Left-breast mammogram, CC. 26 y/o patient.
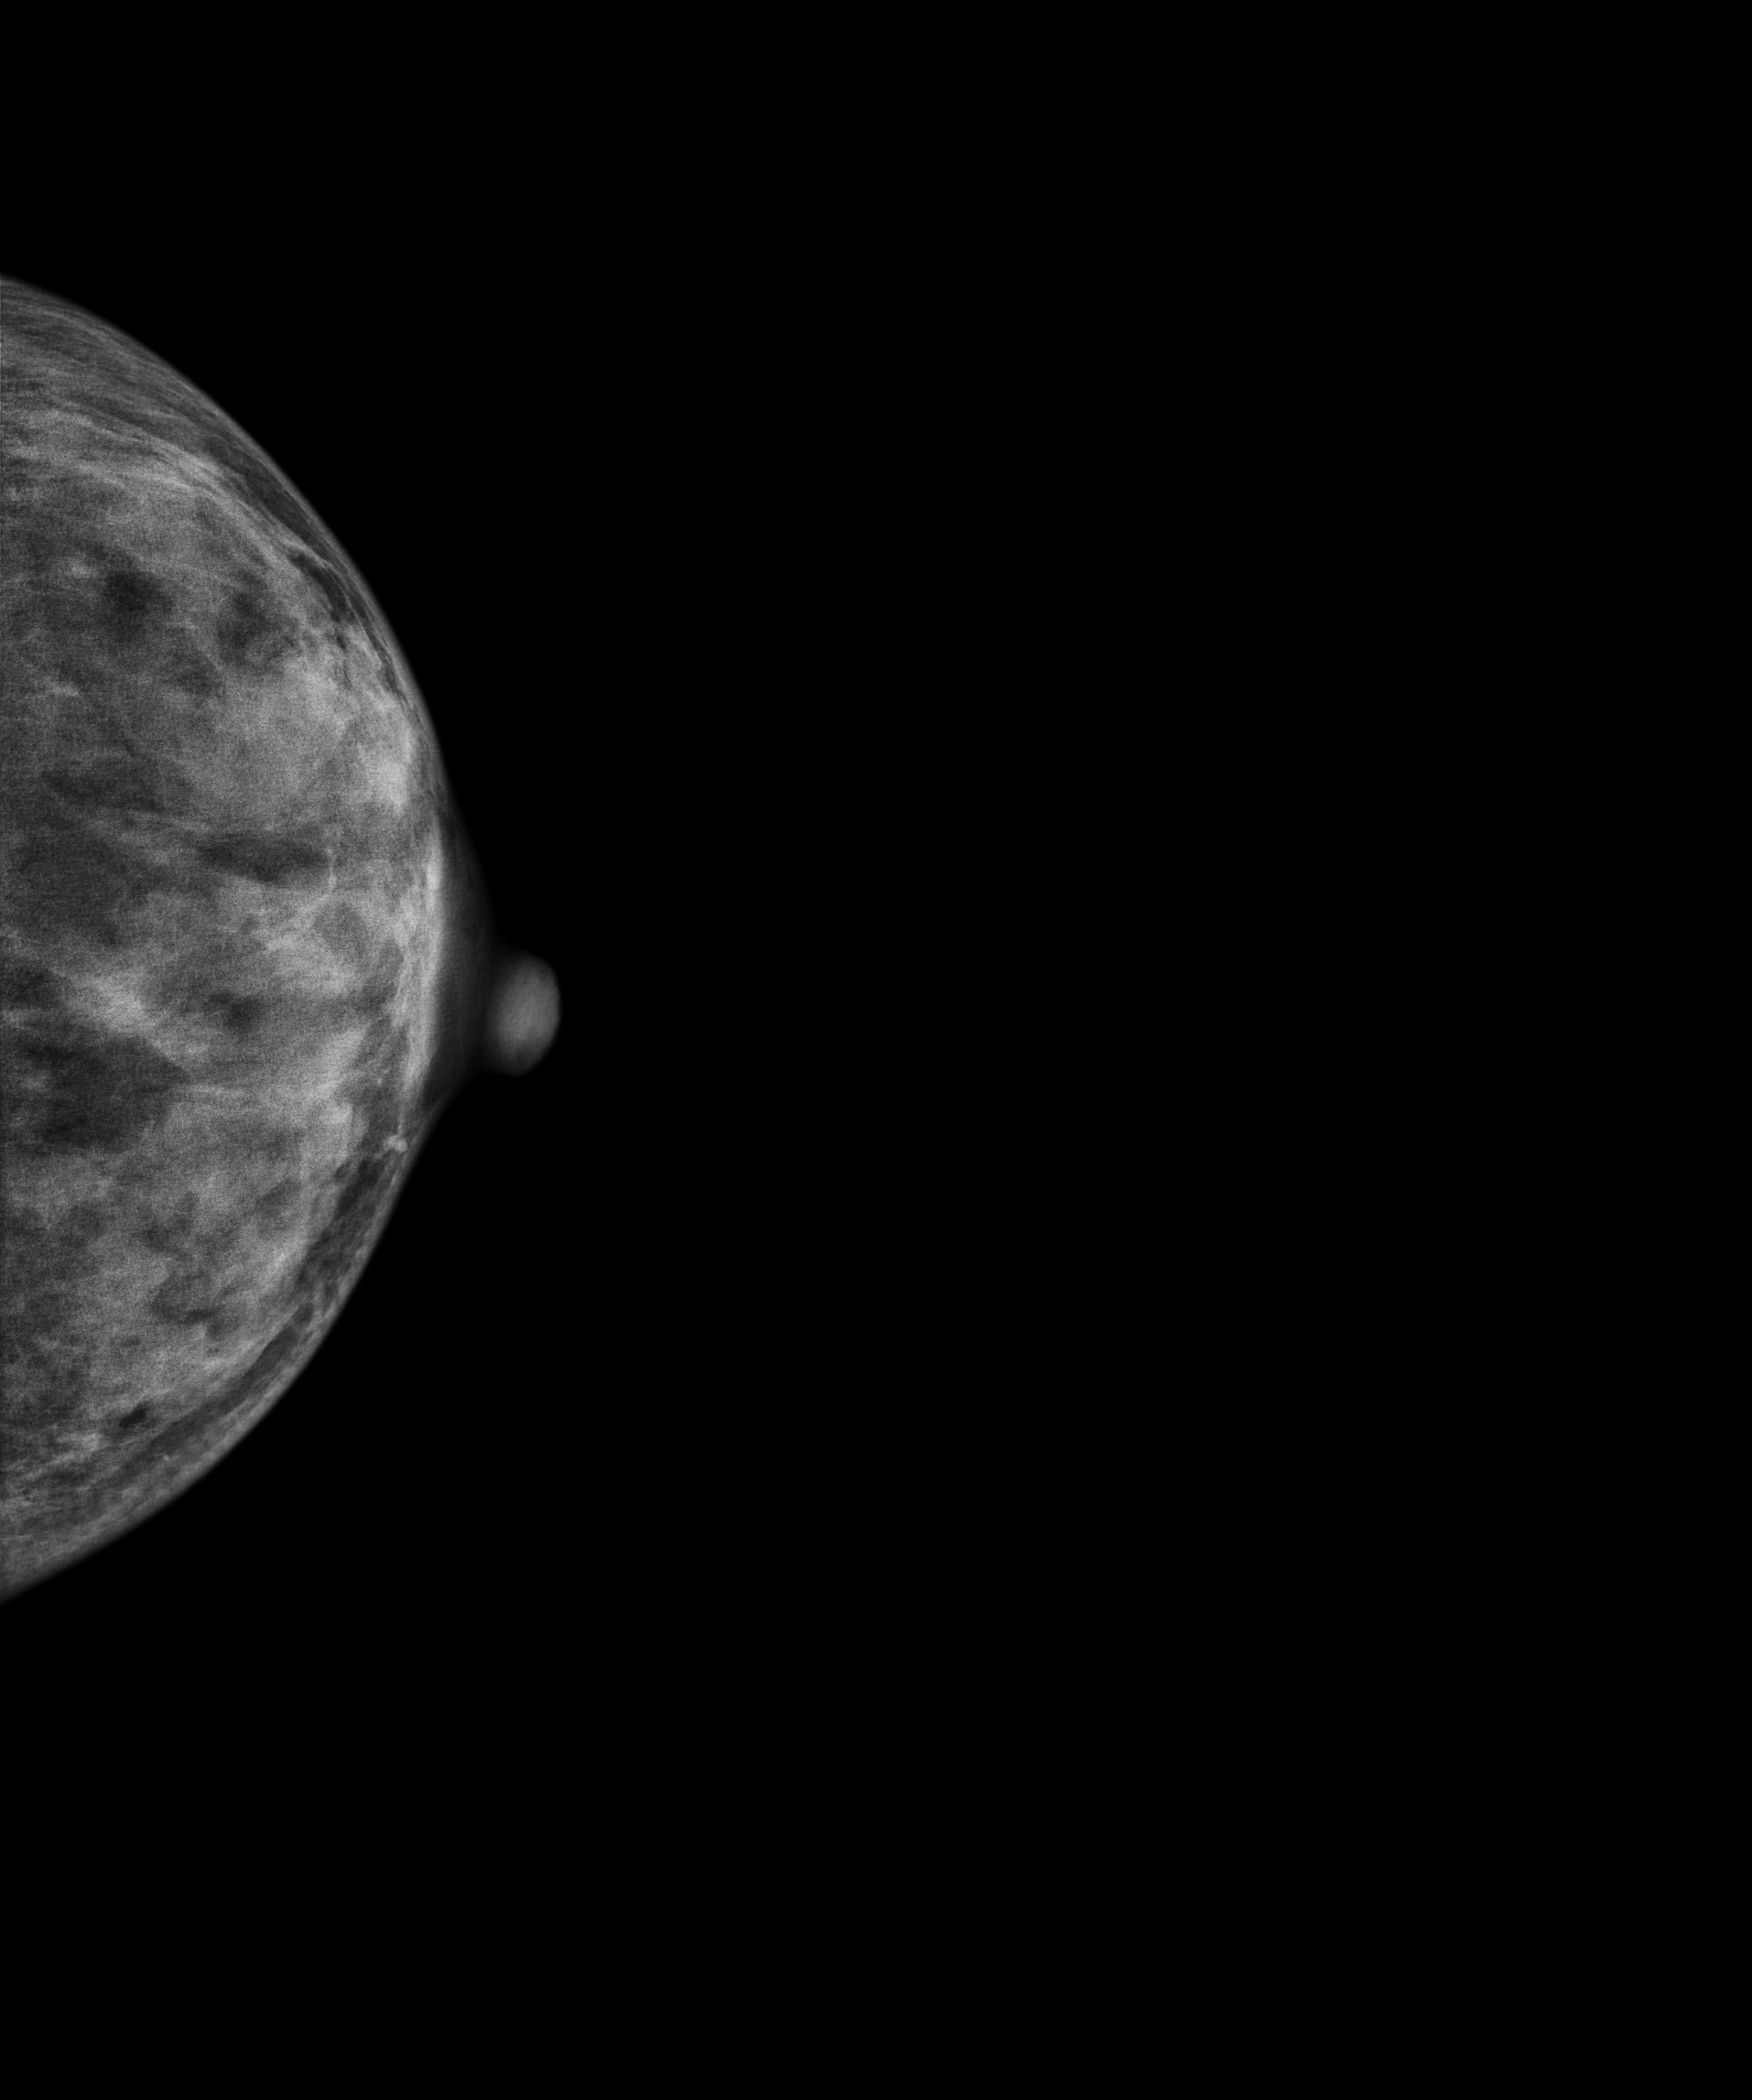
This breast has a mass and calcifications, biopsy-proven benign.